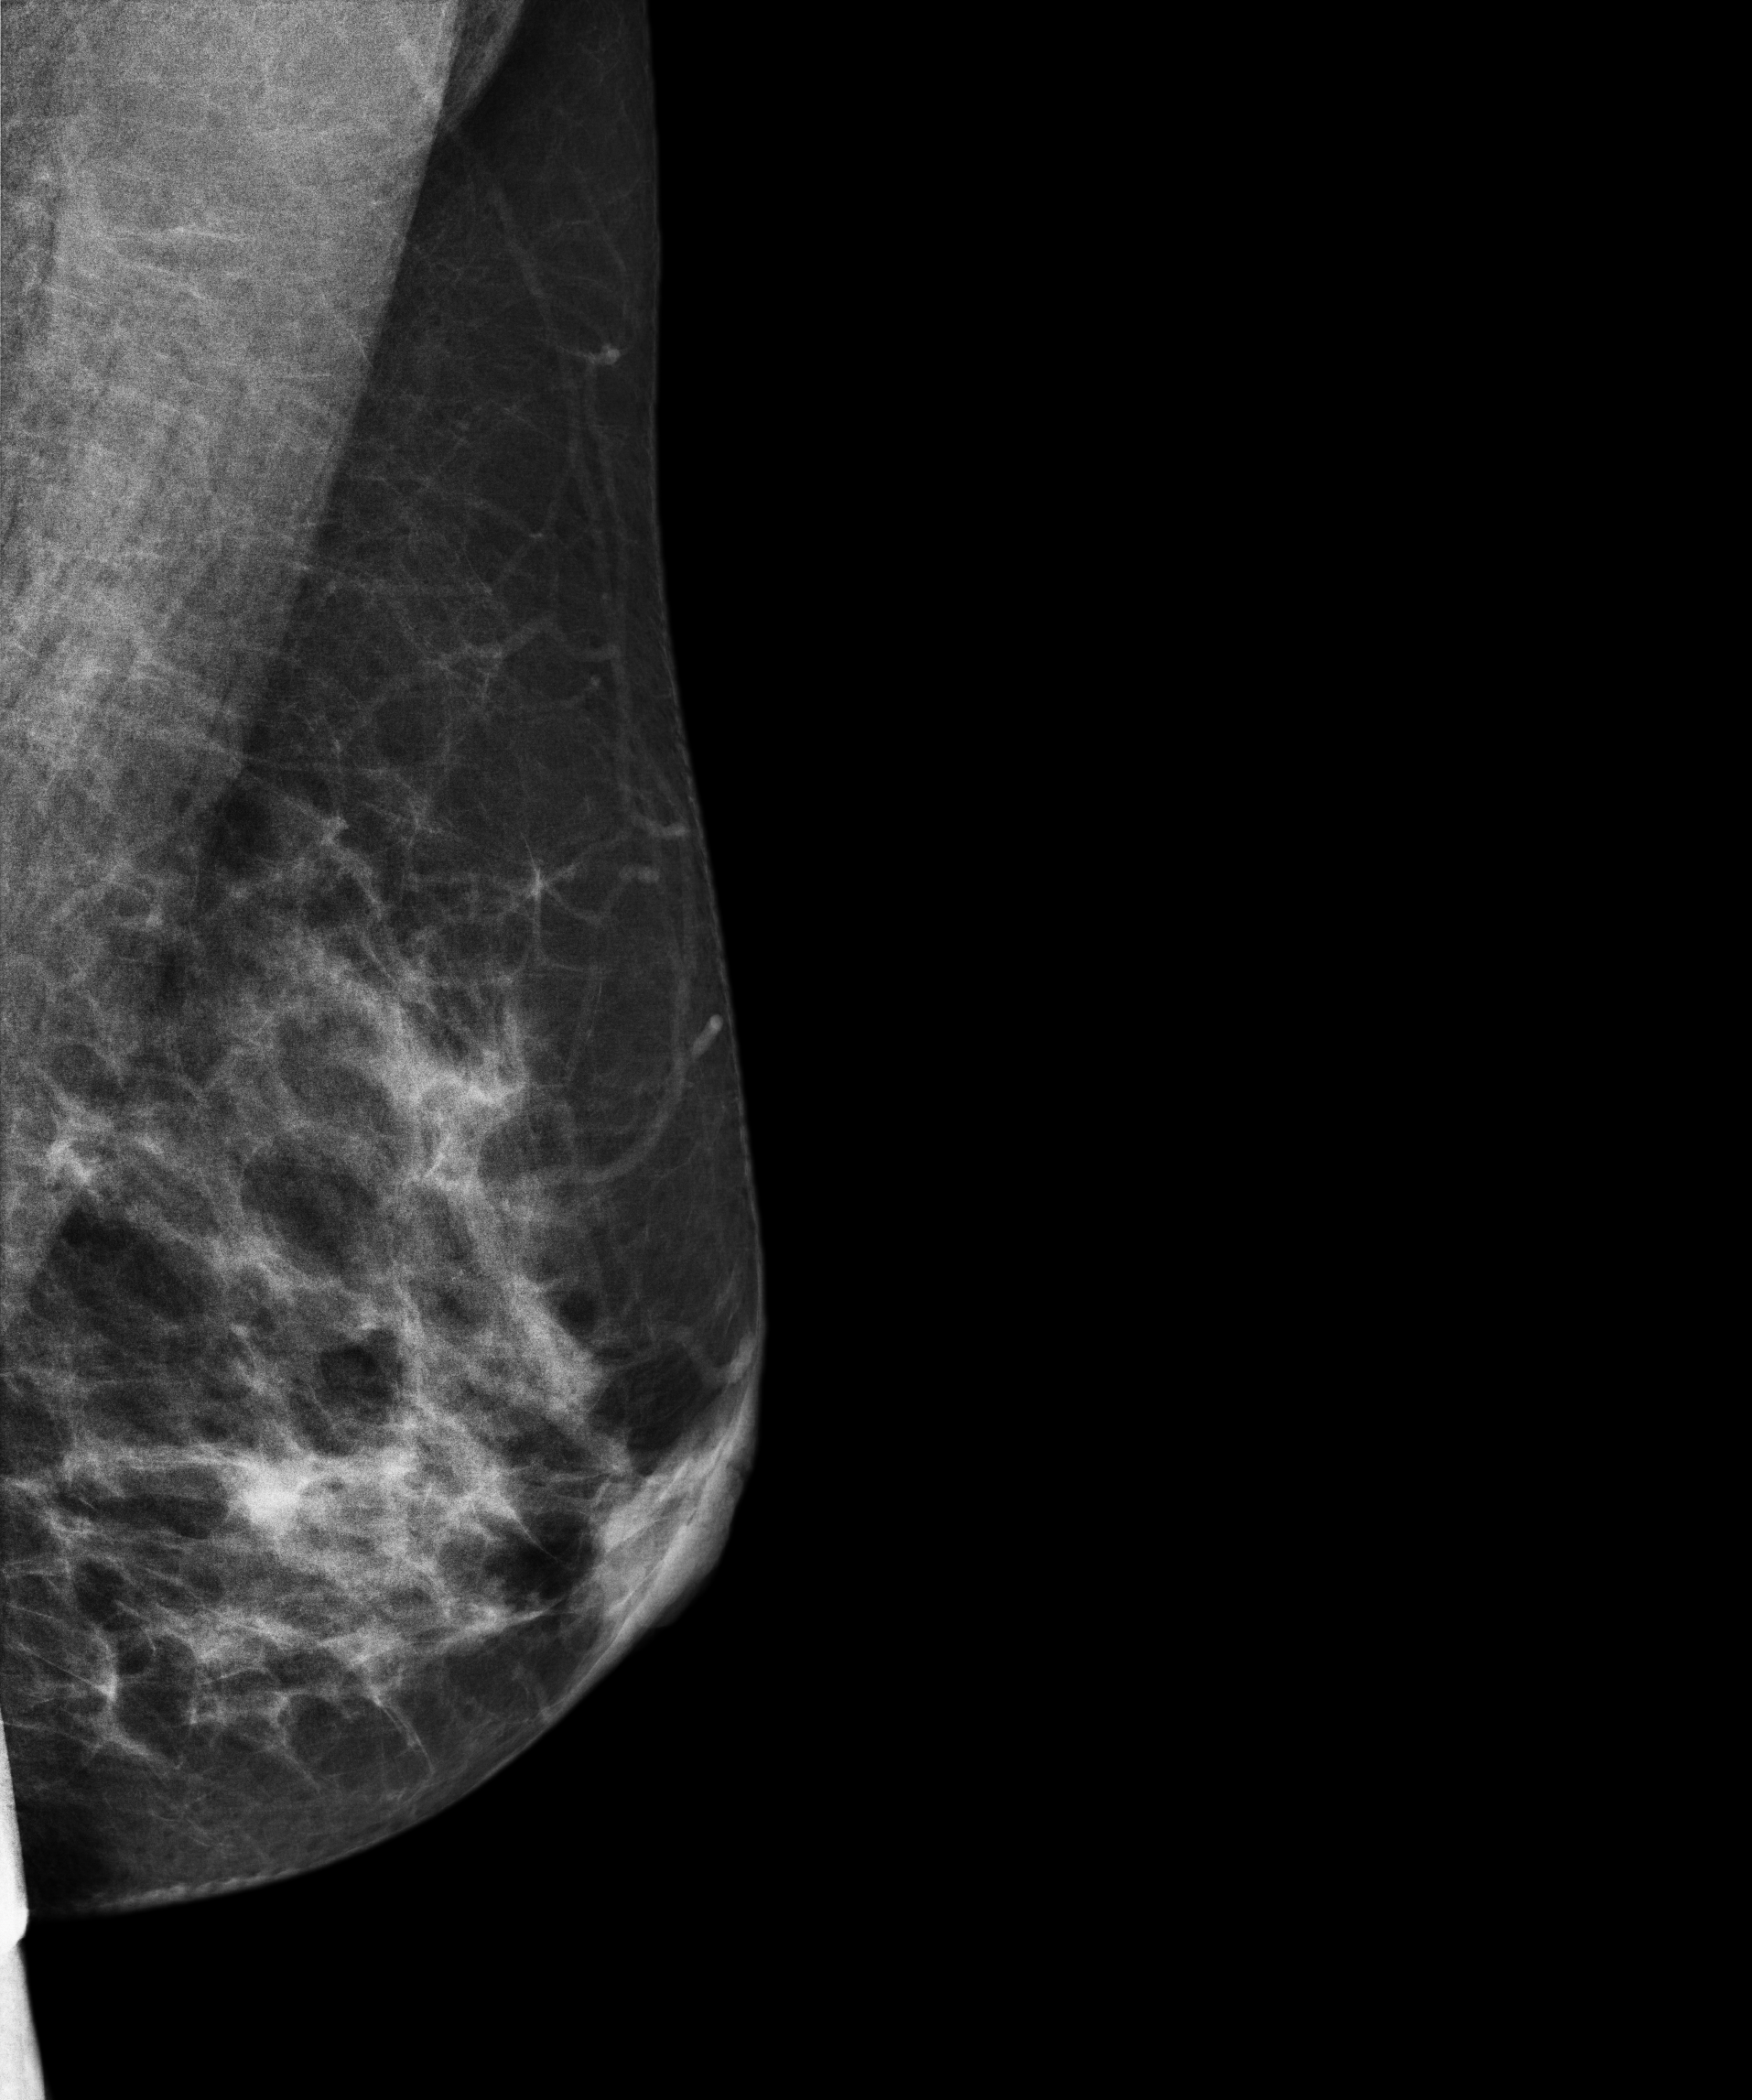
Left-breast mammogram, MLO. Patient age 51.
This breast has a mass, biopsy-proven malignant. Molecular subtype: HER2-enriched.